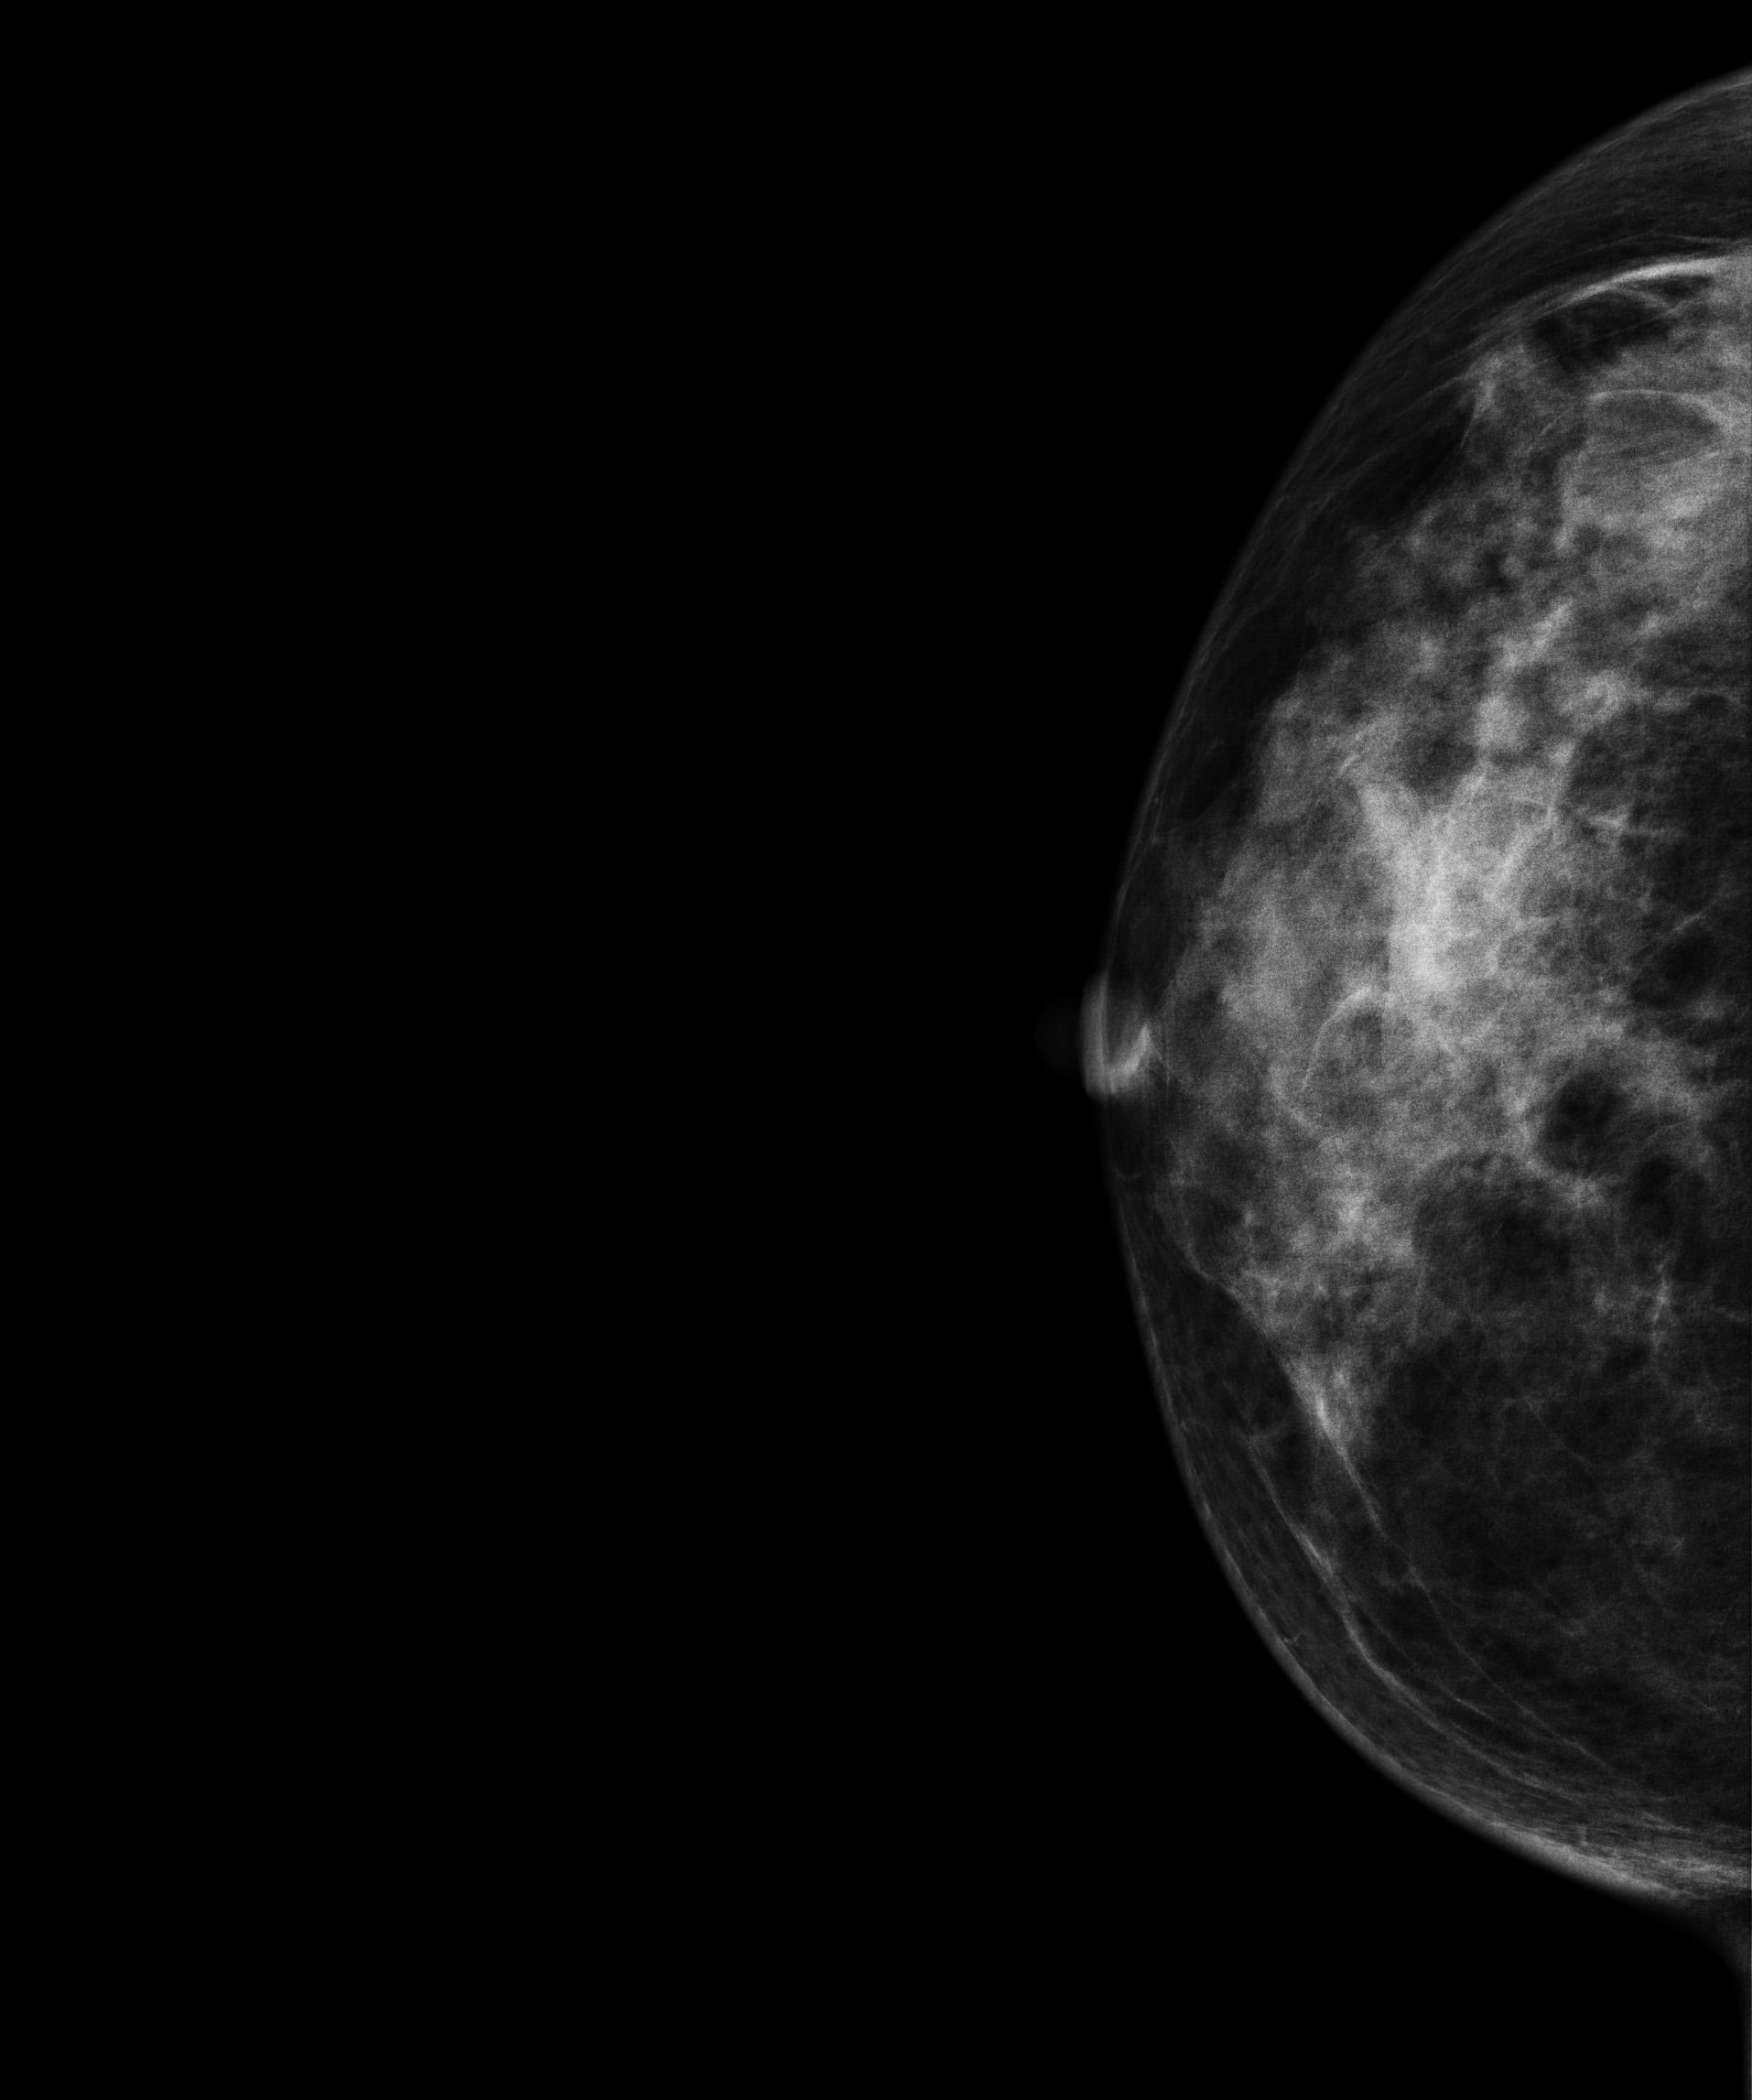
Mammogram — right cranio-caudal. 29-year-old patient.
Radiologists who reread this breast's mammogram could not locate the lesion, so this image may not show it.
This breast has a mass, histologically confirmed malignant. Molecular subtype: luminal B.